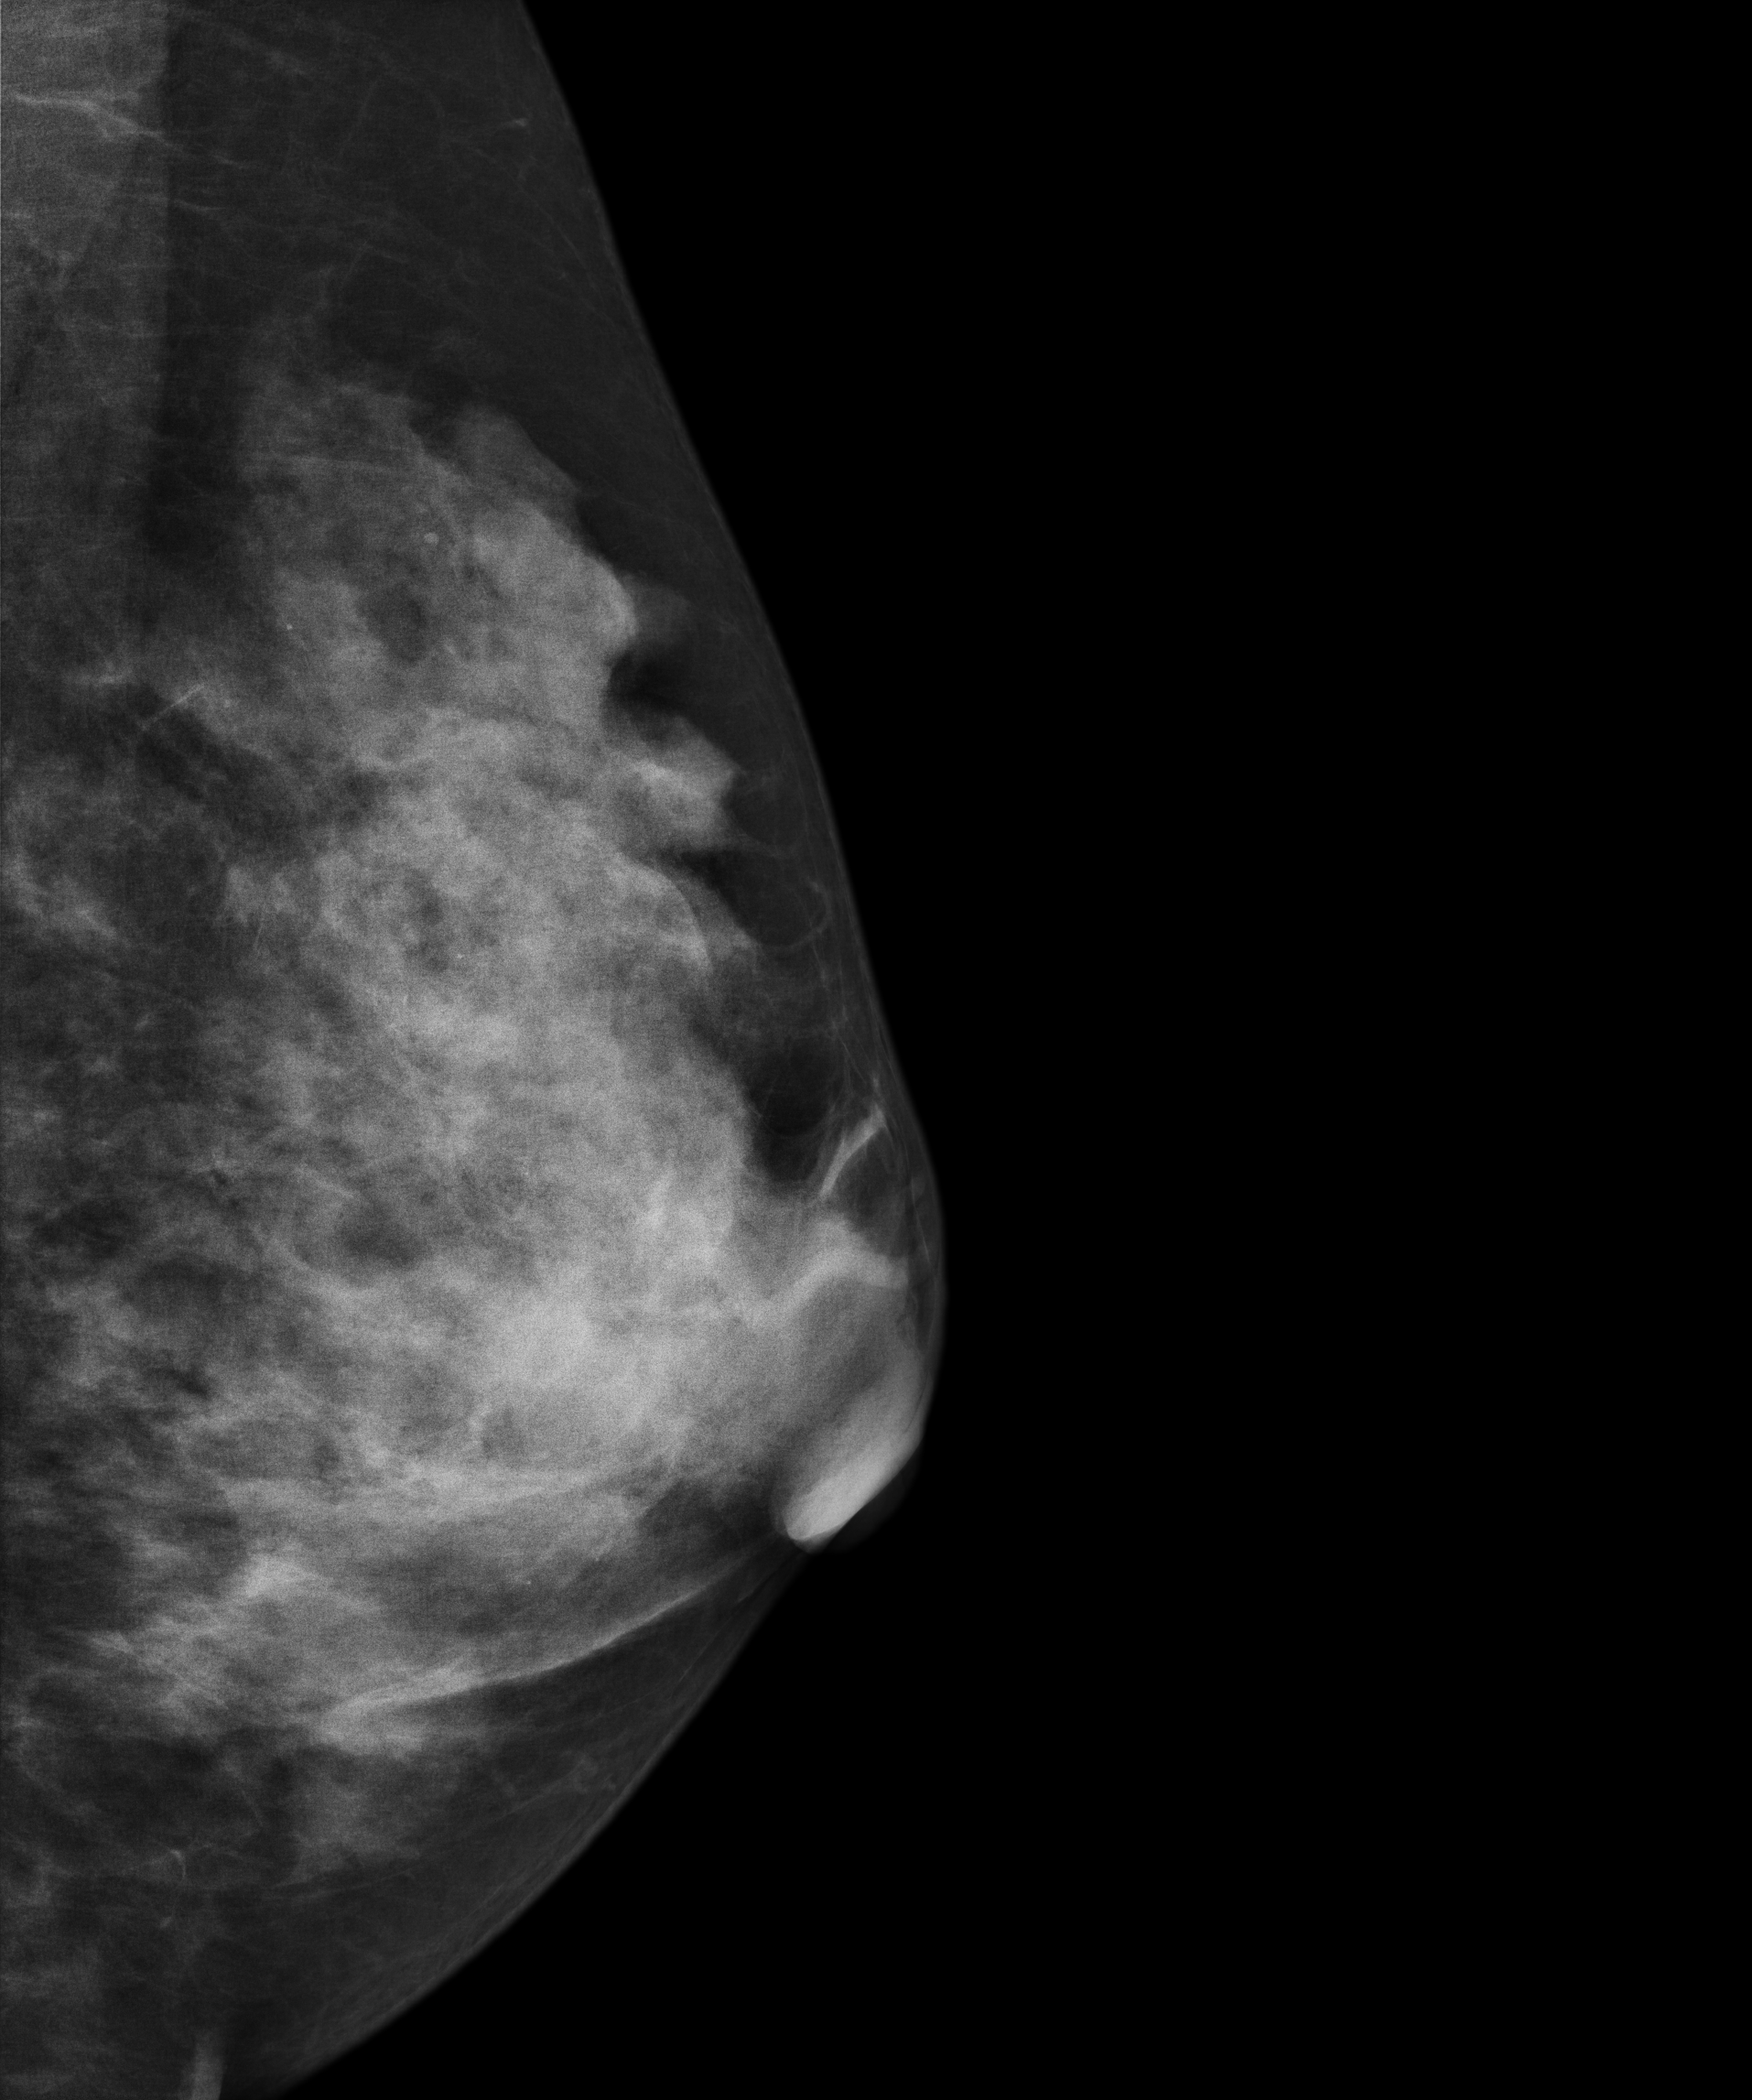
Mammogram, left breast, MLO view. Patient age 45.
This breast has a mass and calcifications, histologically confirmed malignant.